Mammogram, right breast, cranio-caudal view. 43 y/o patient.
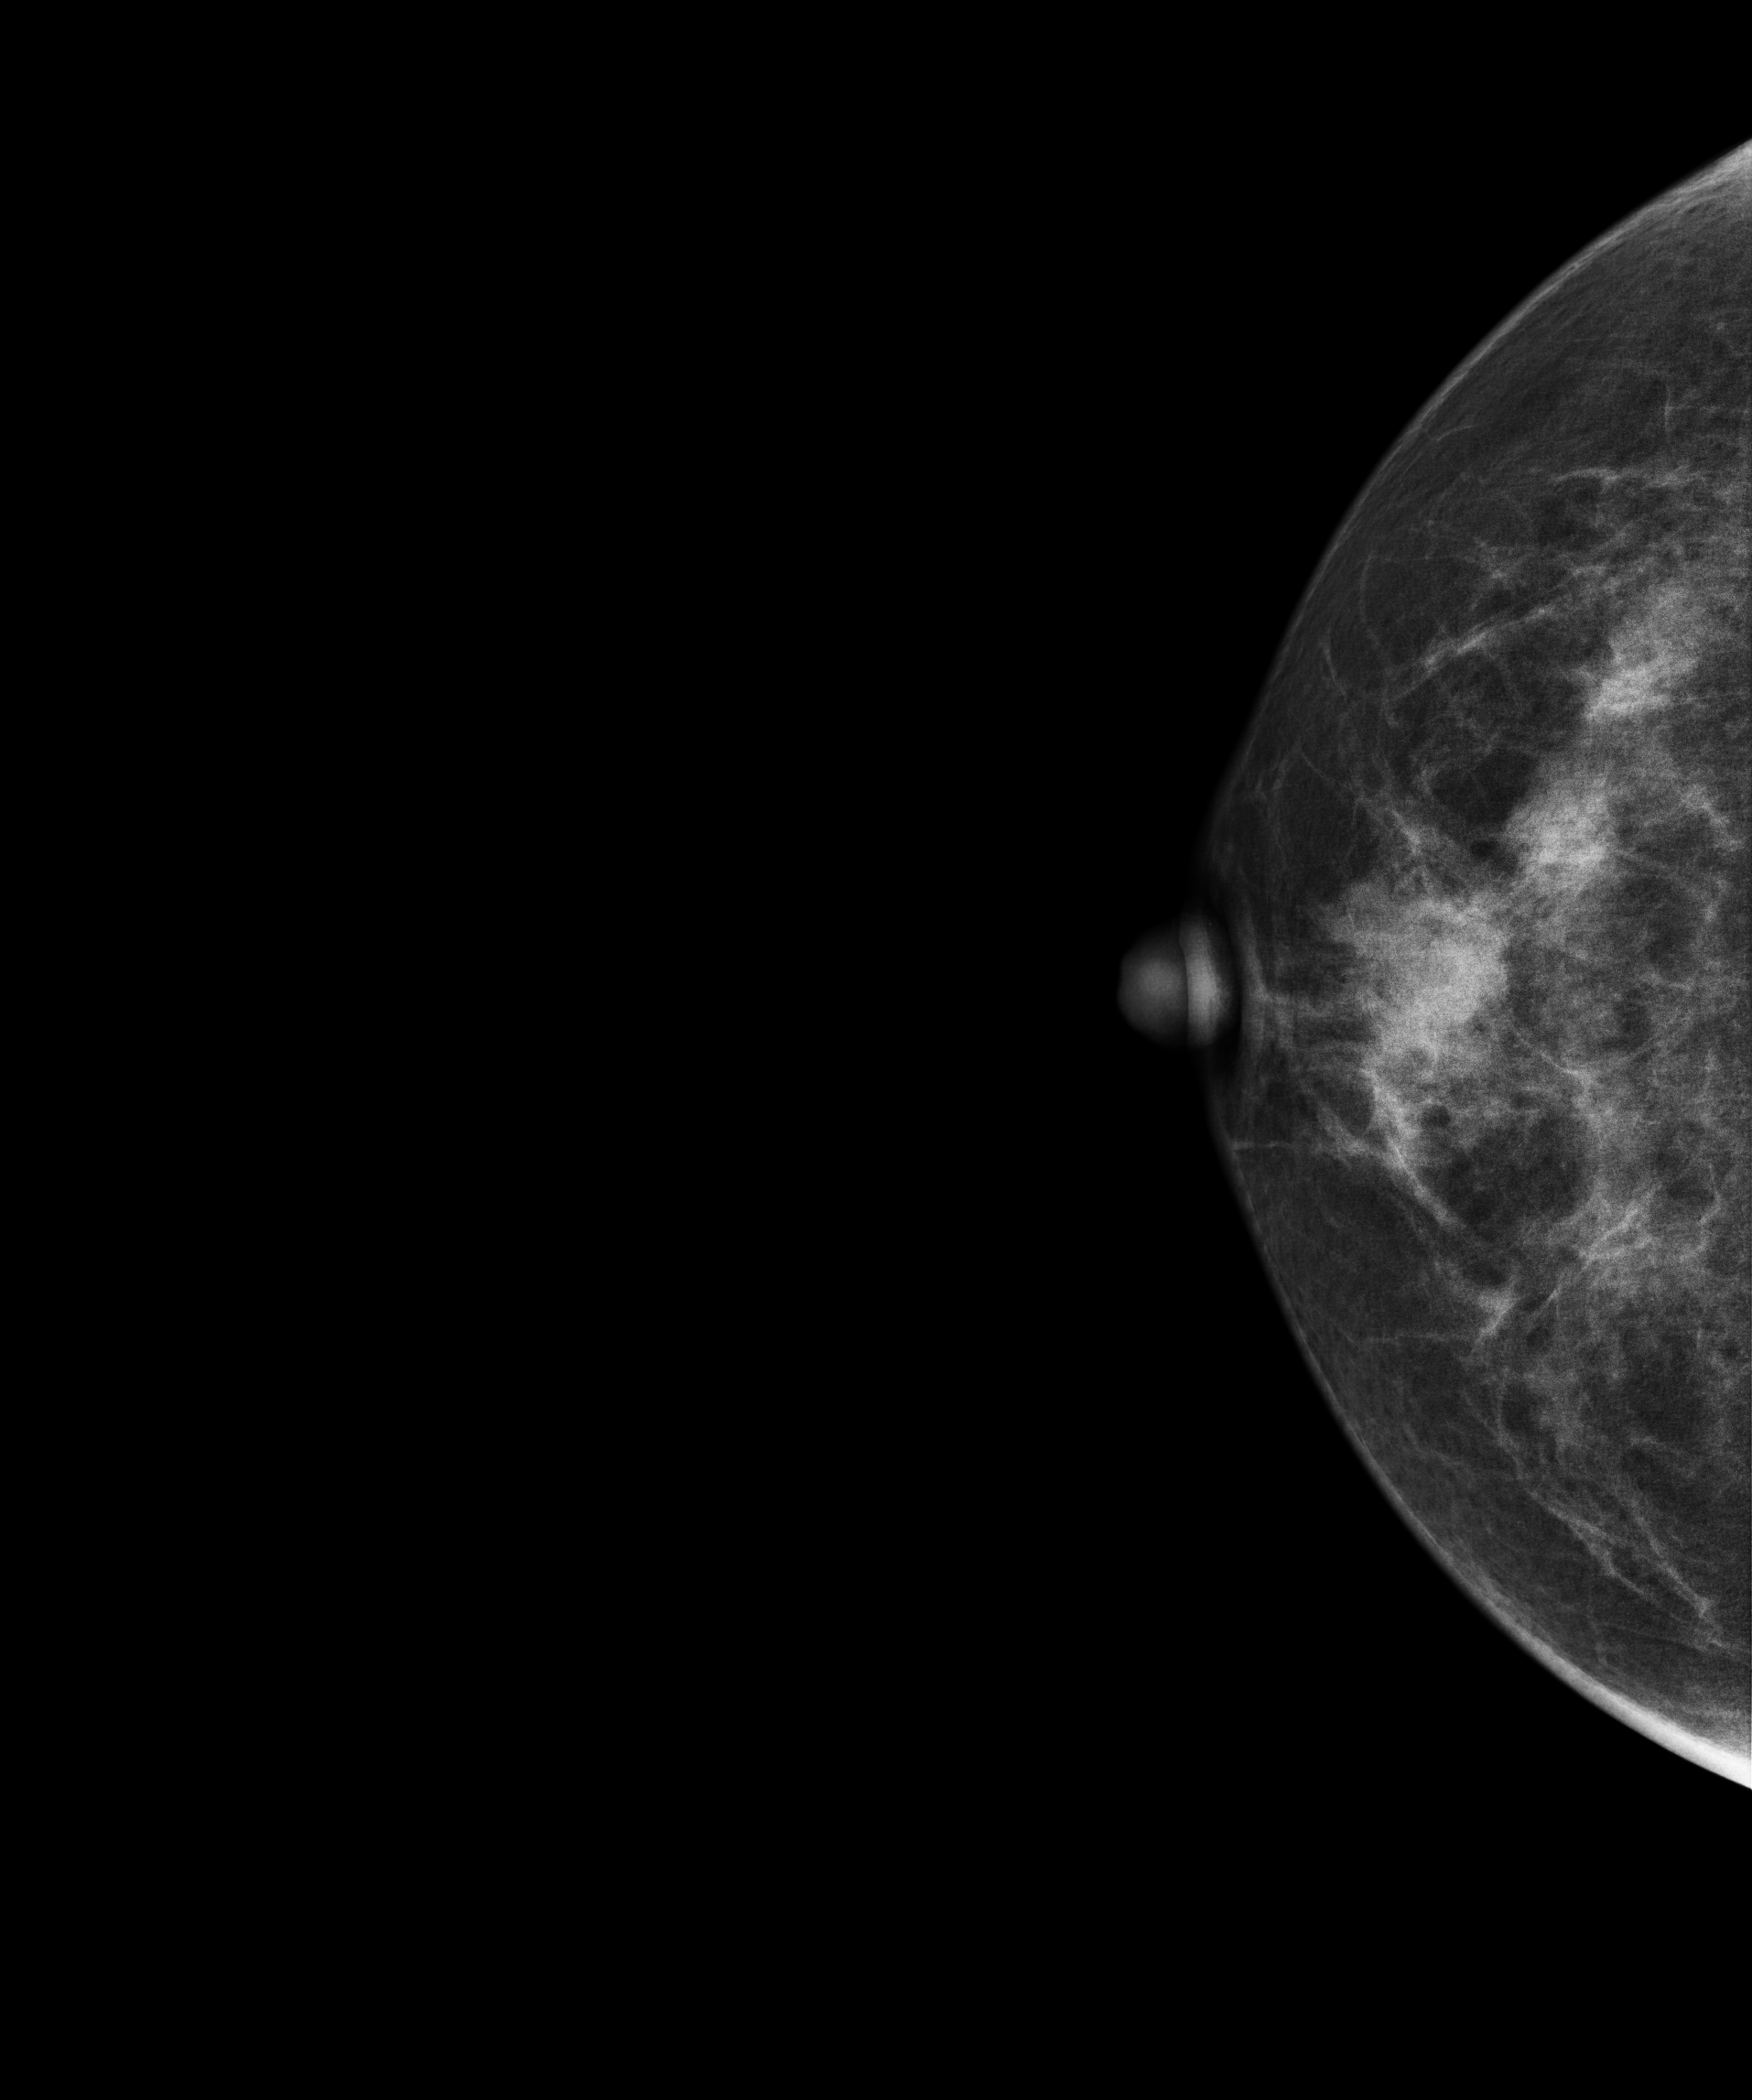
This breast has a mass, pathology-confirmed malignant.